Digital mammography. Left breast, medio-lateral oblique projection. 62 y/o patient.
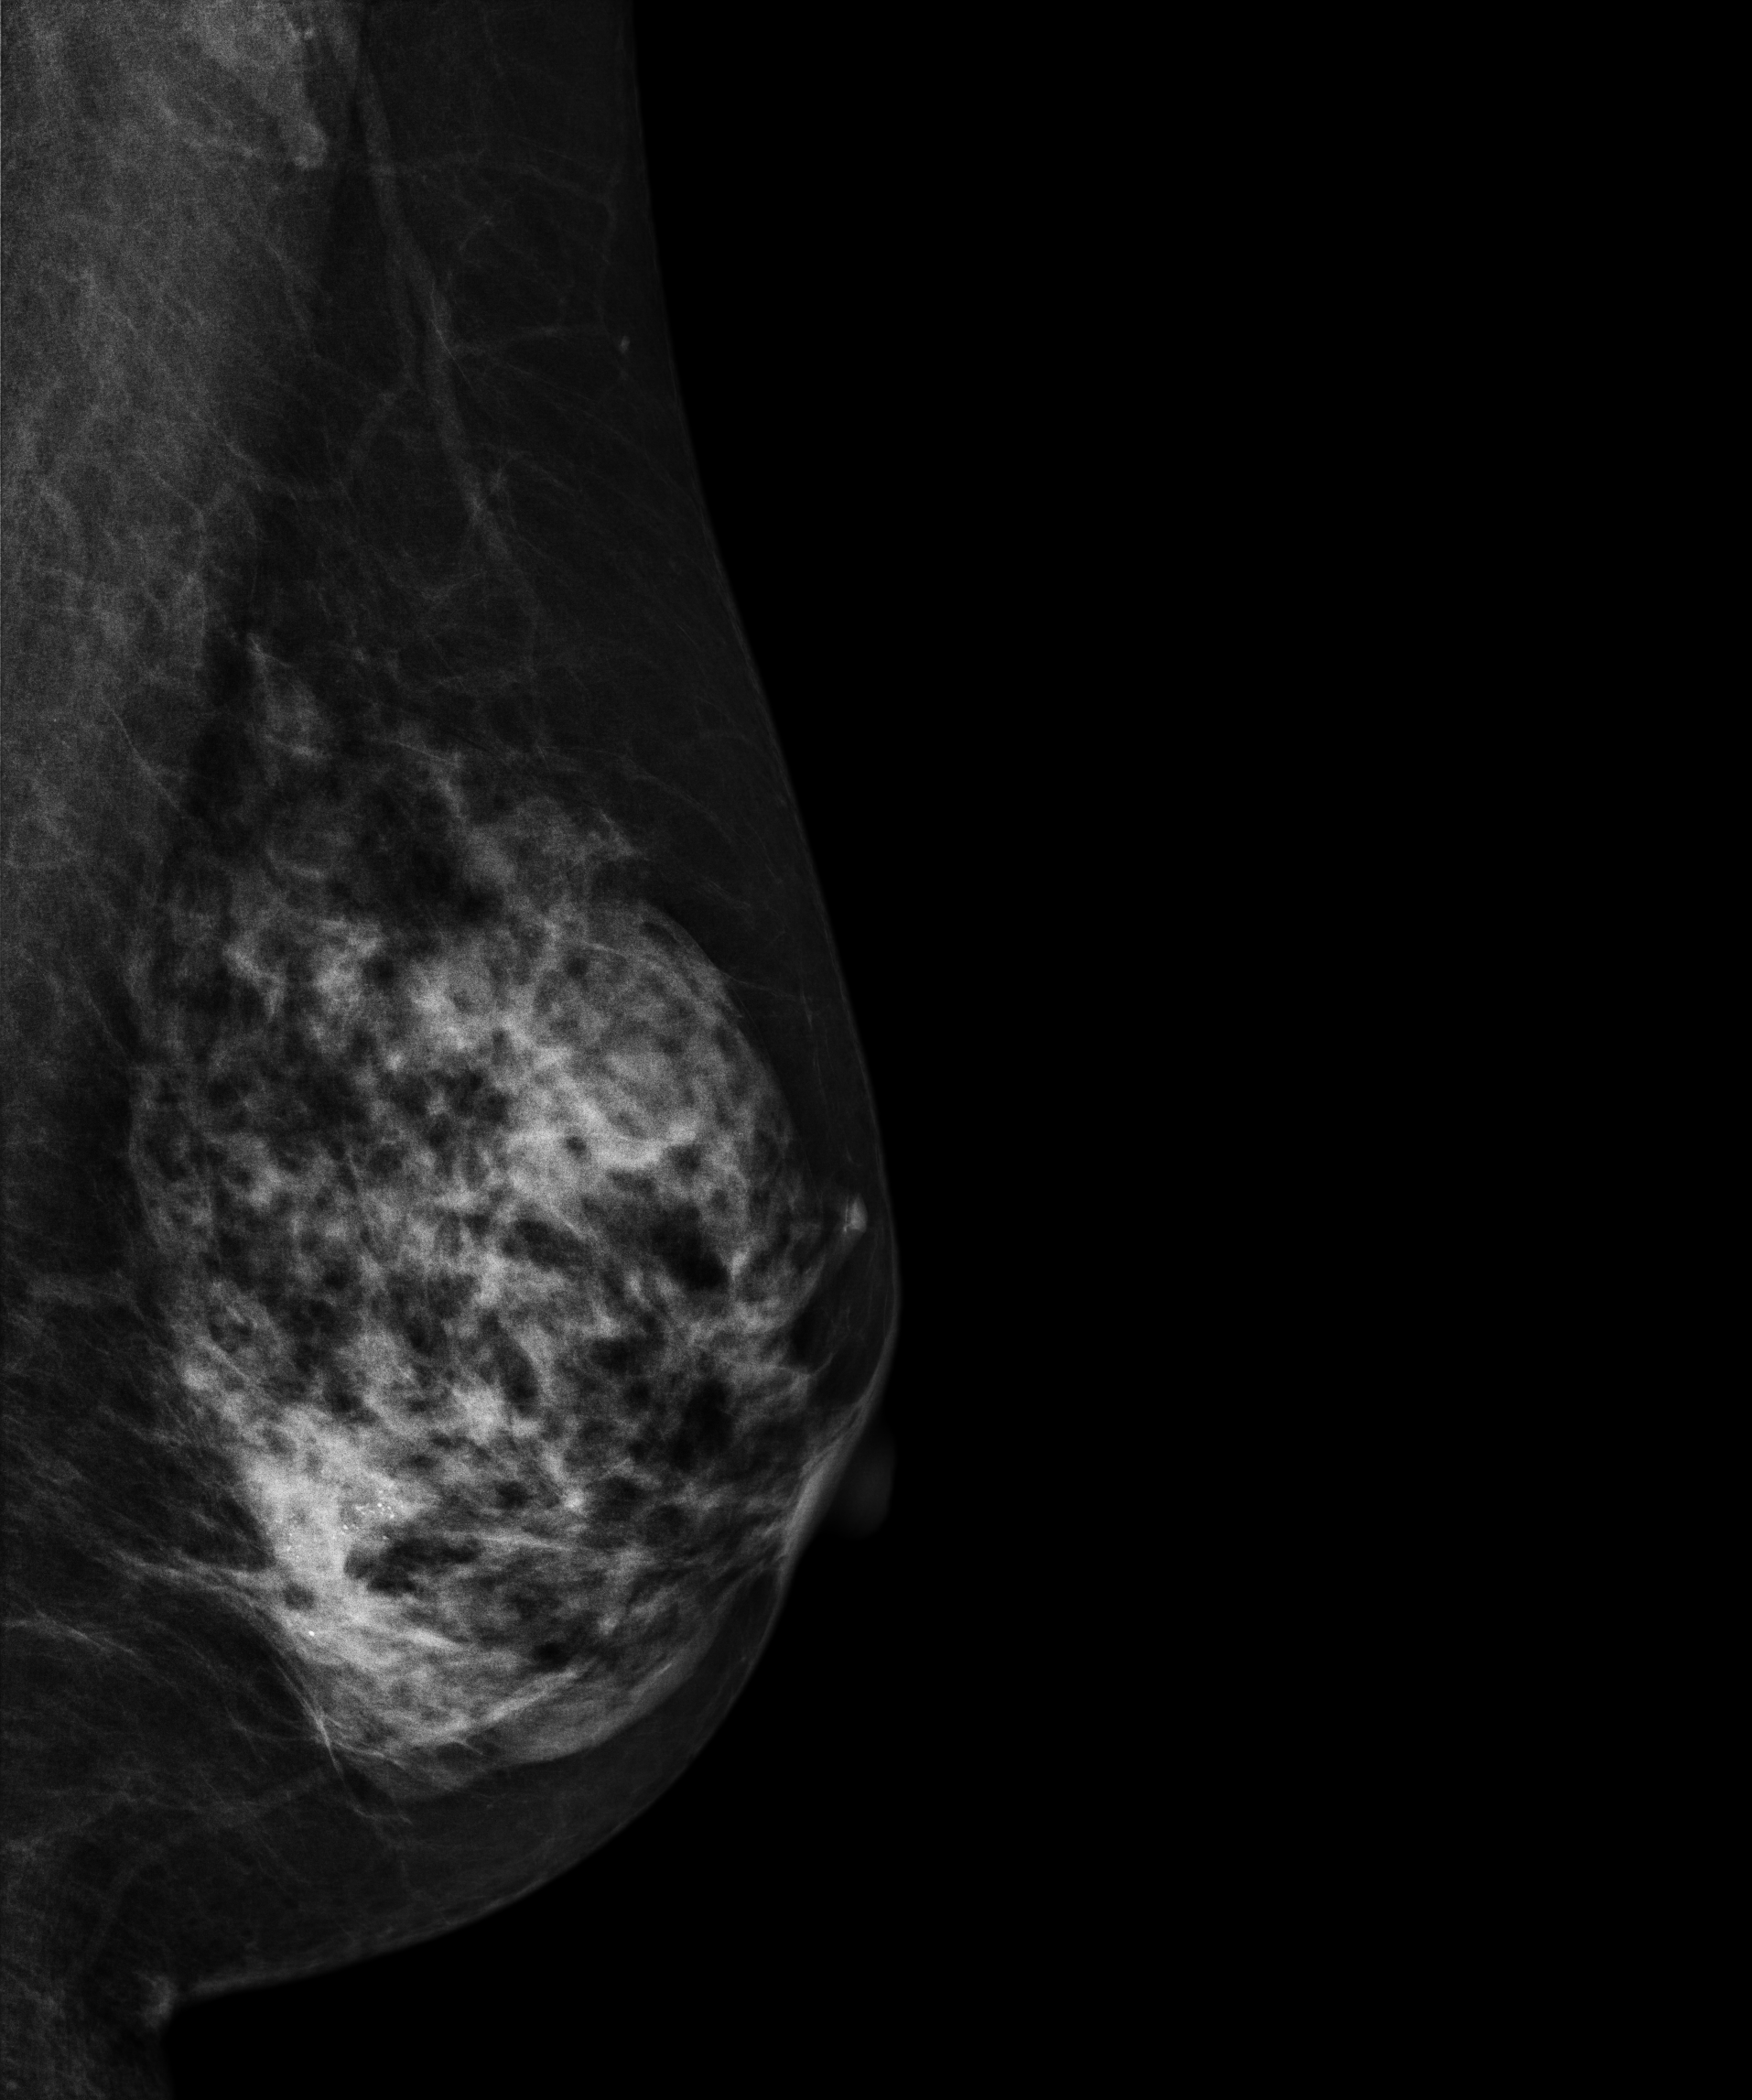
This breast has a mass and calcifications, biopsy-proven malignant.